Digital mammography. Right breast, medio-lateral oblique projection. Patient age 46.
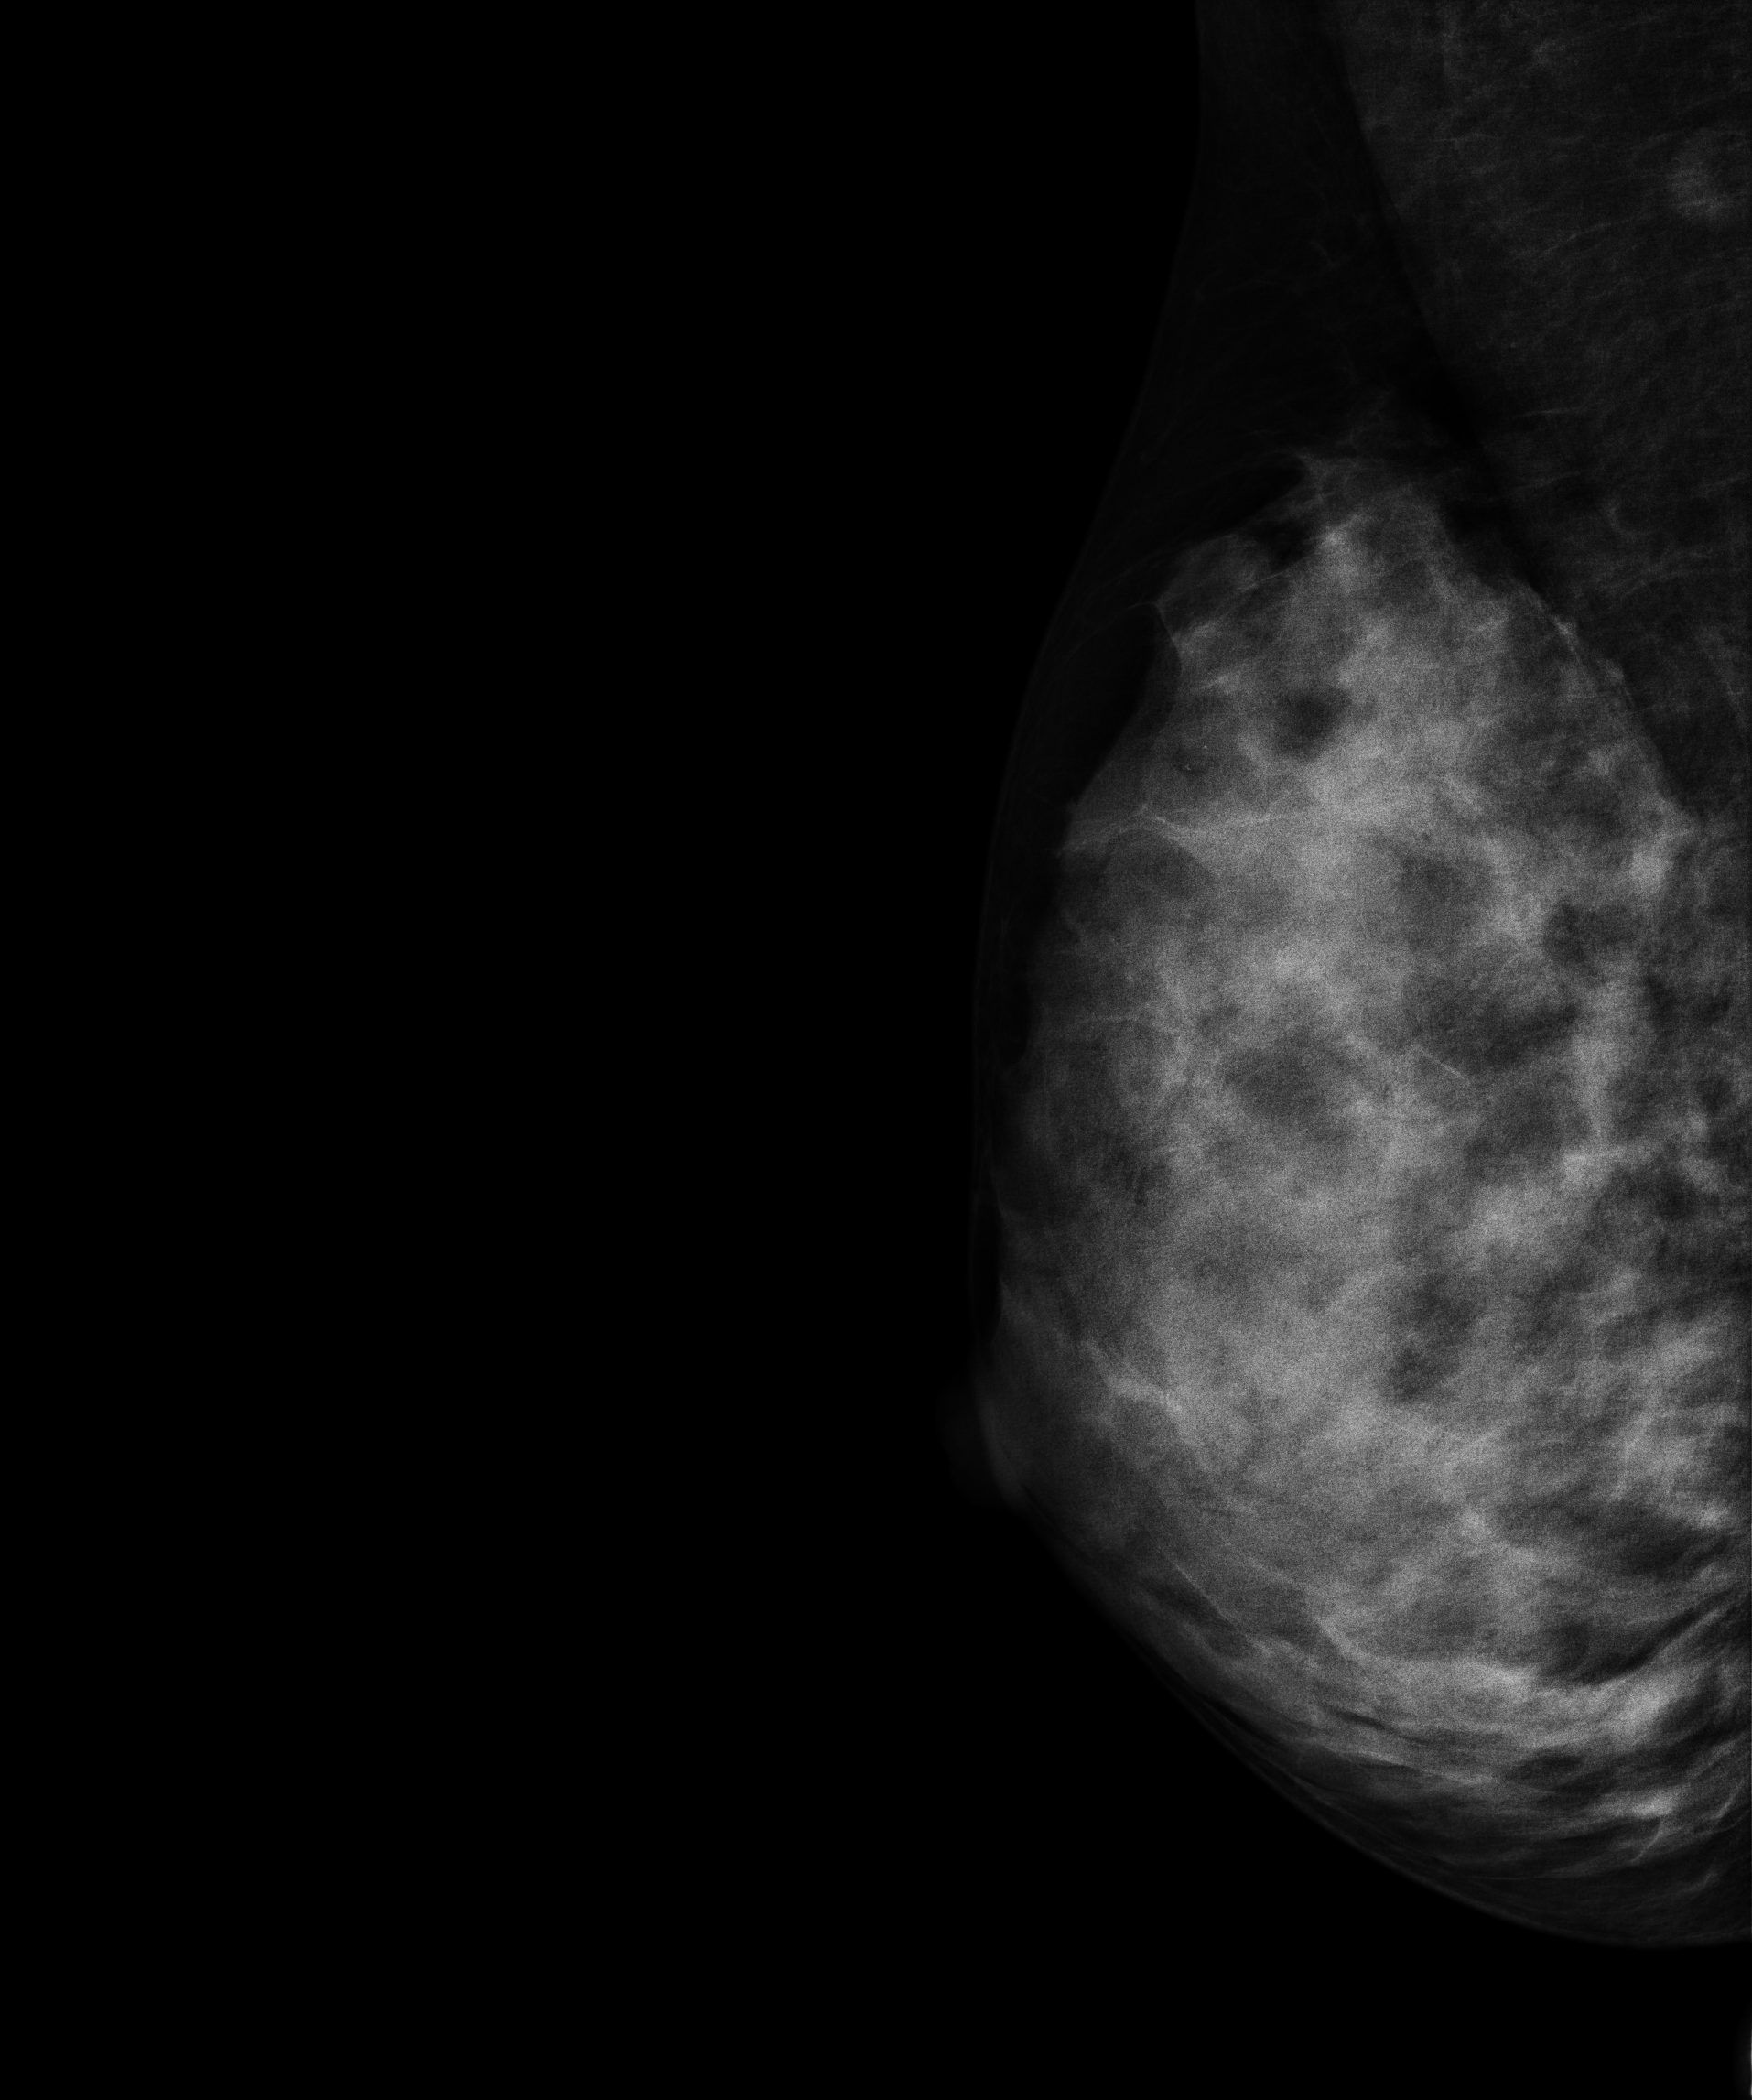
Contralateral breast — no documented abnormality on this side.